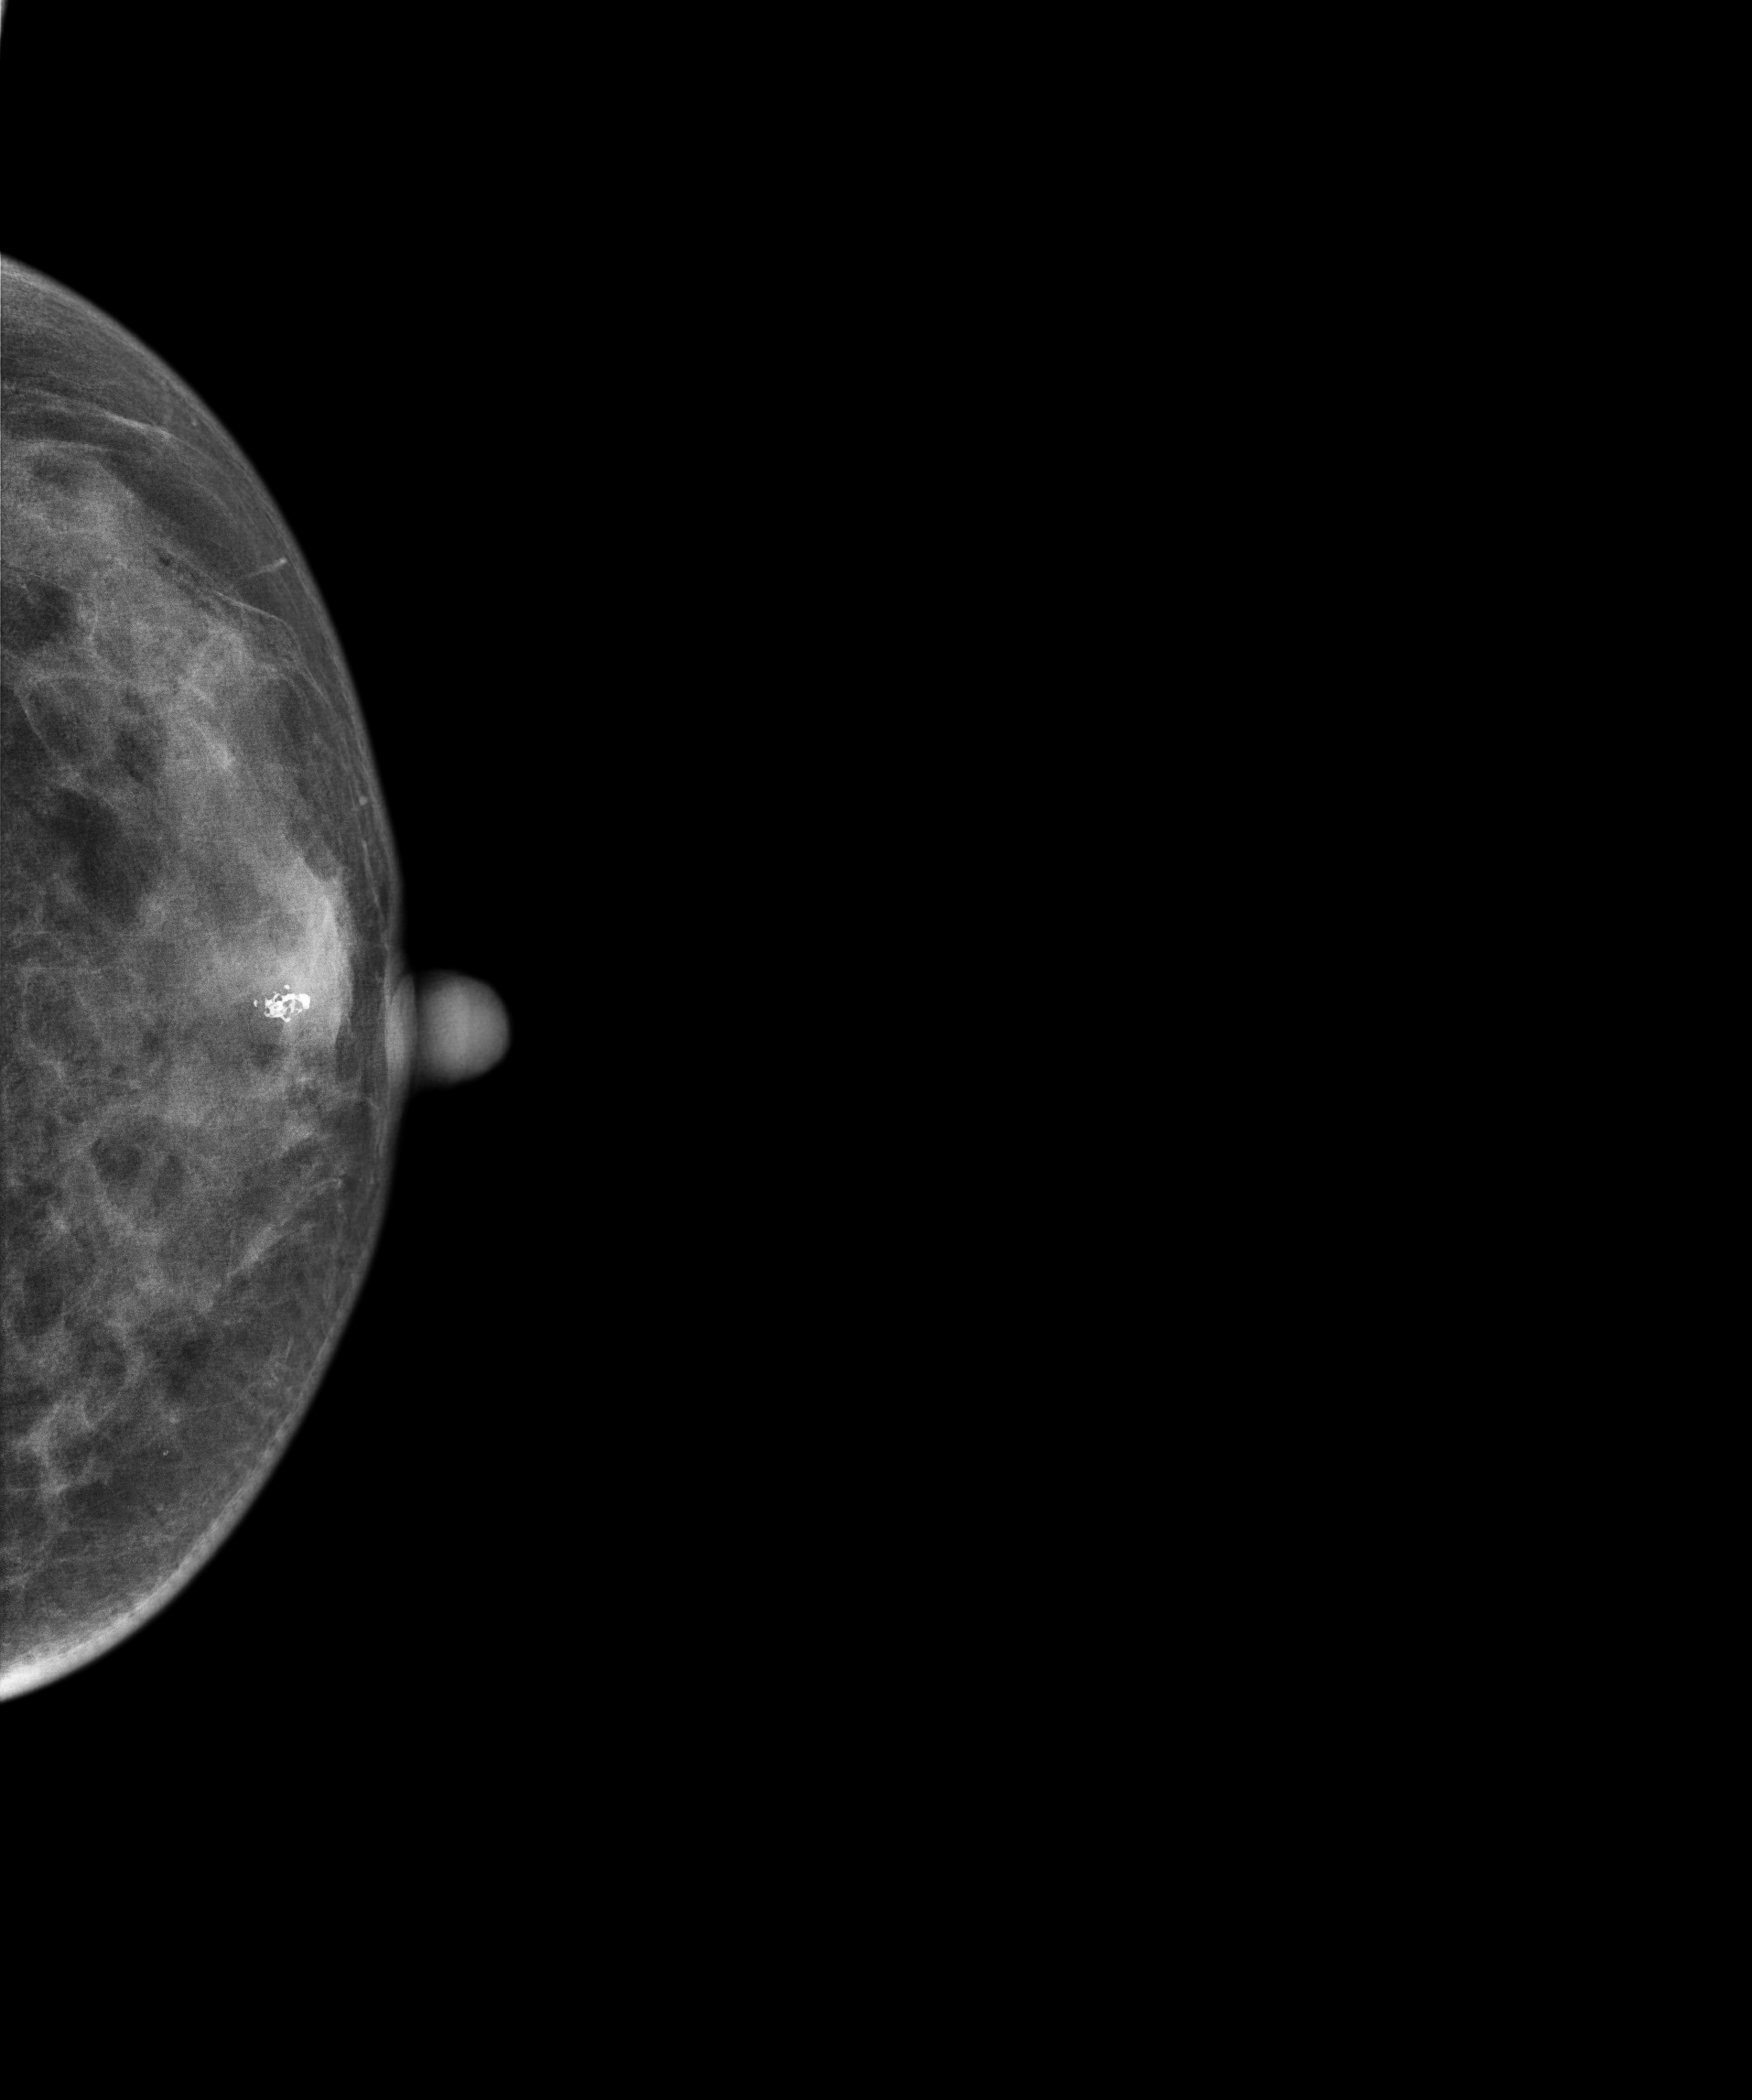
Mammogram — left CC. 41-year-old patient.
This breast has calcifications, histologically confirmed benign.